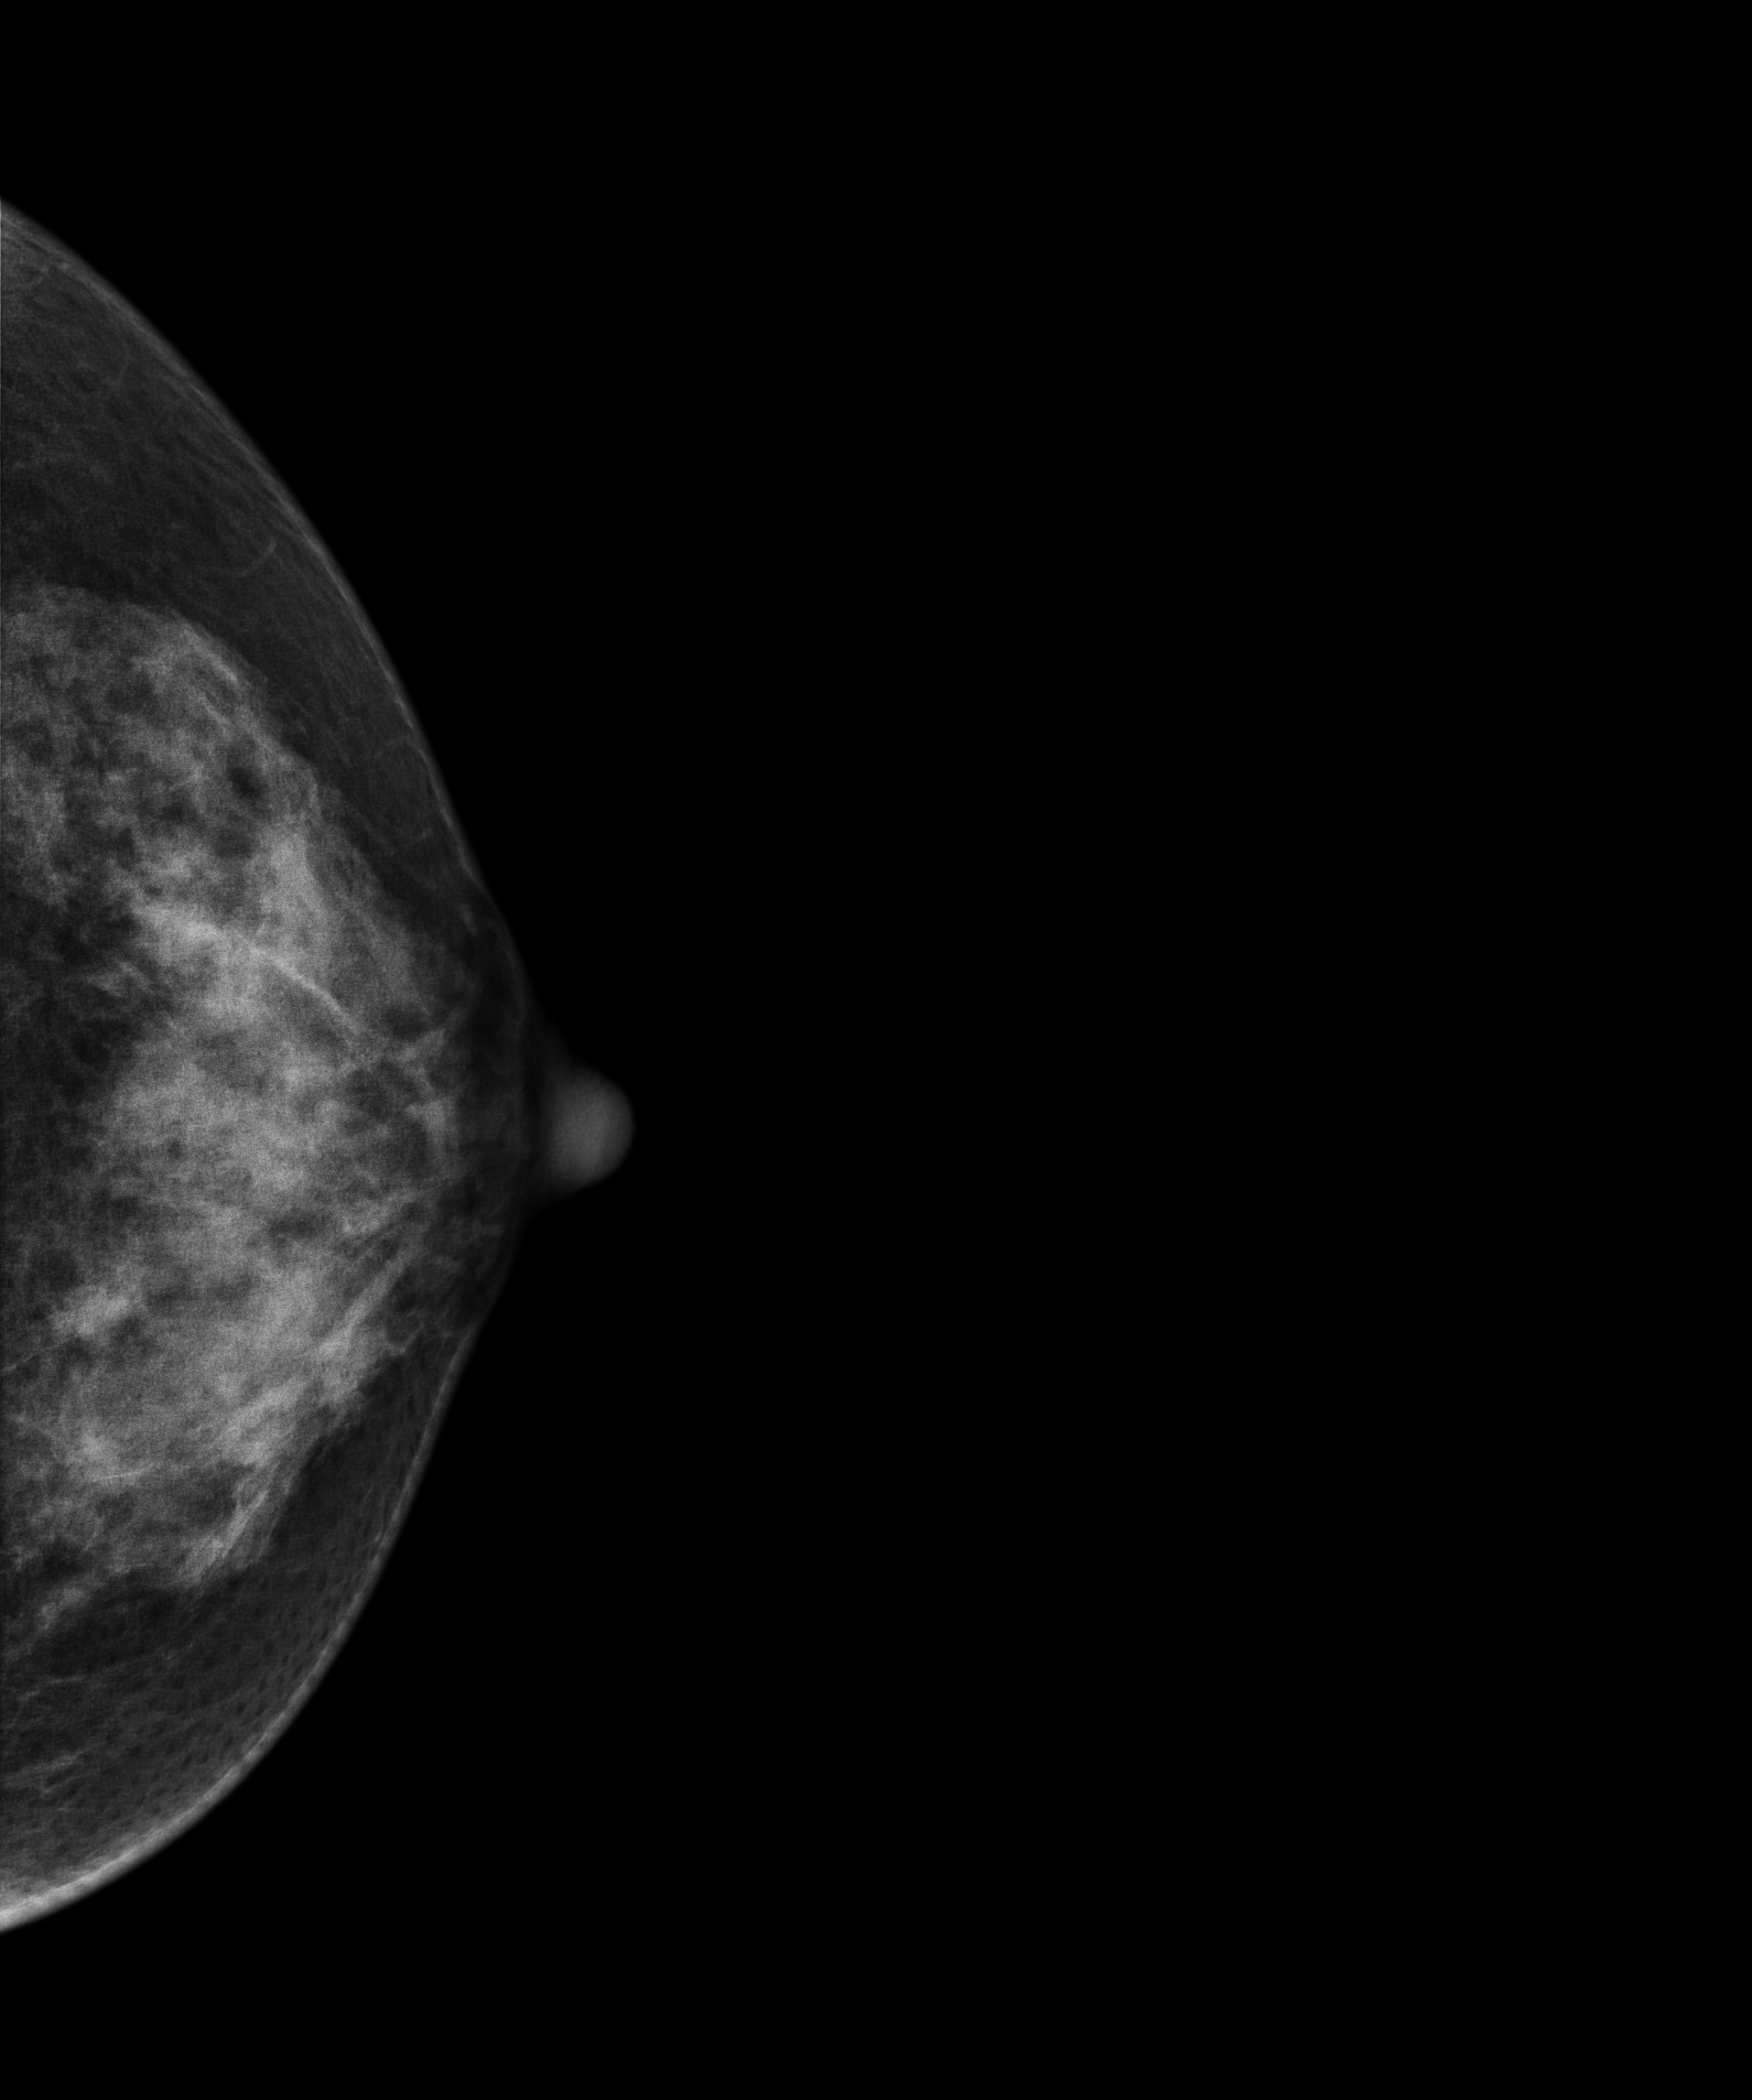
Cranio-caudal mammogram of the left breast. 40-year-old patient.
Contralateral breast — no documented abnormality on this side.